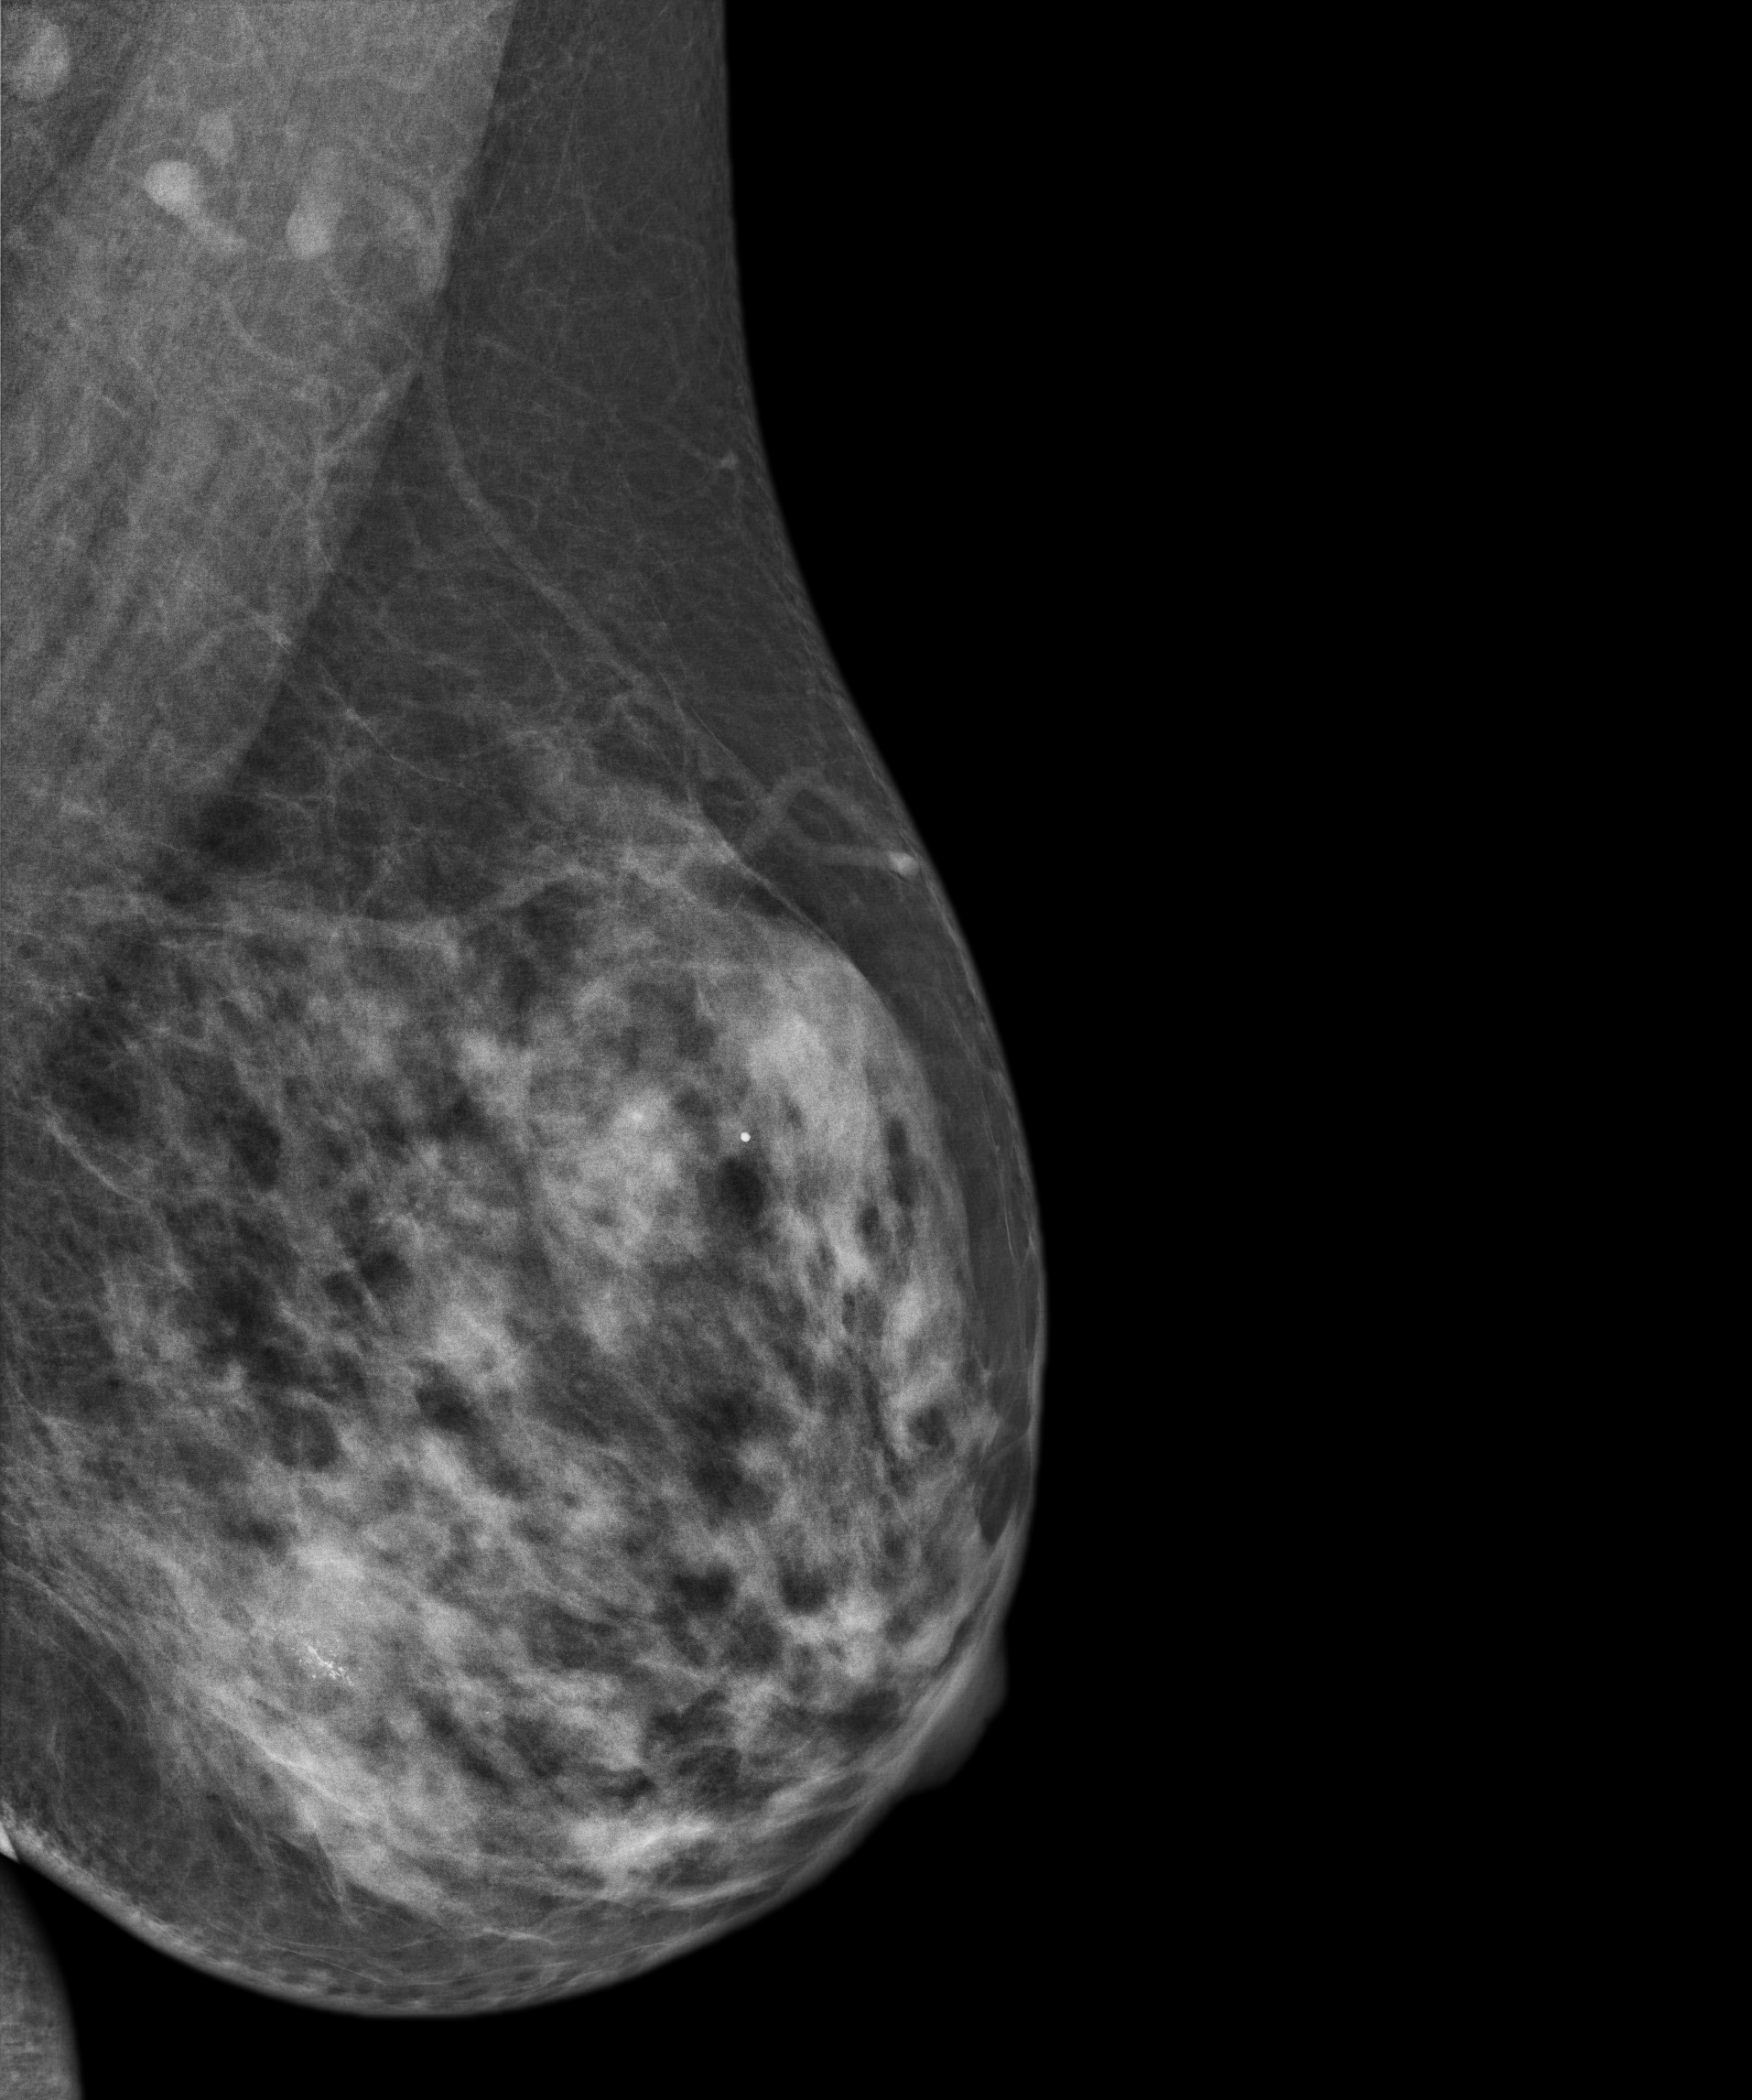
Medio-lateral oblique mammogram of the left breast. 52-year-old patient.
This breast has a mass and calcifications, biopsy-proven malignant.